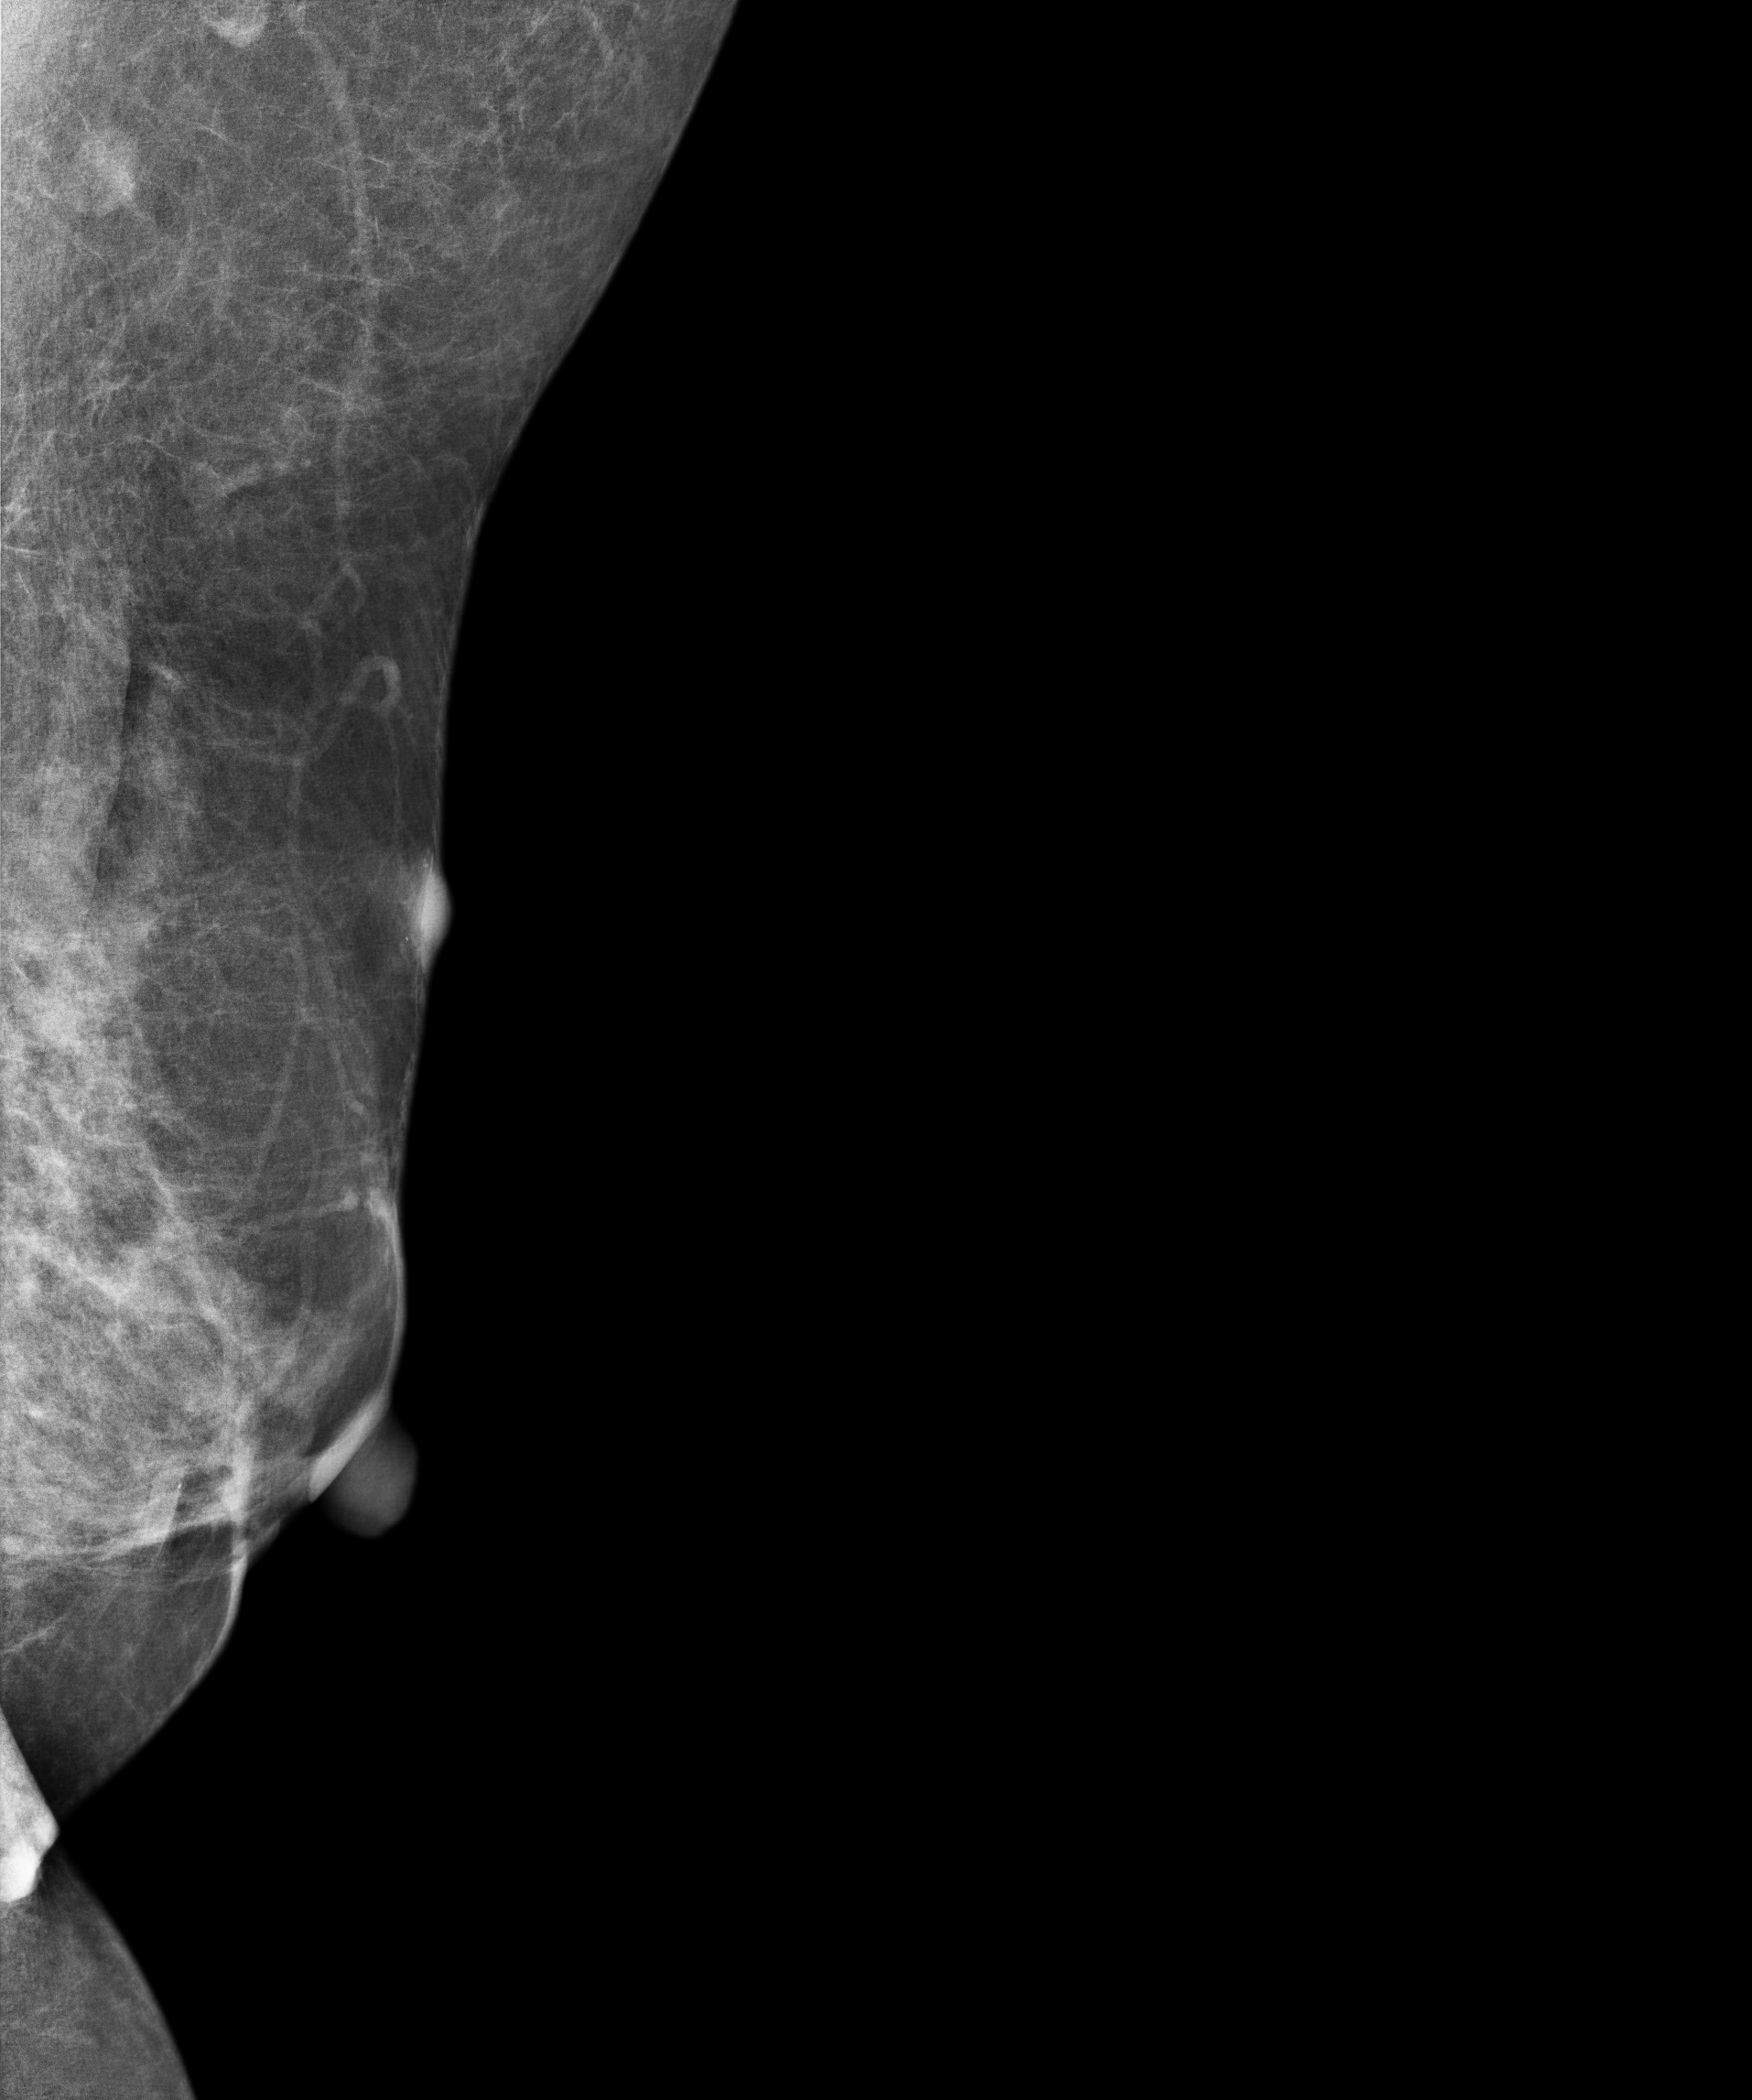
Mammogram, left breast, MLO view. 52-year-old patient.
Contralateral breast — no documented abnormality on this side.